Mammogram — right CC. 52-year-old patient.
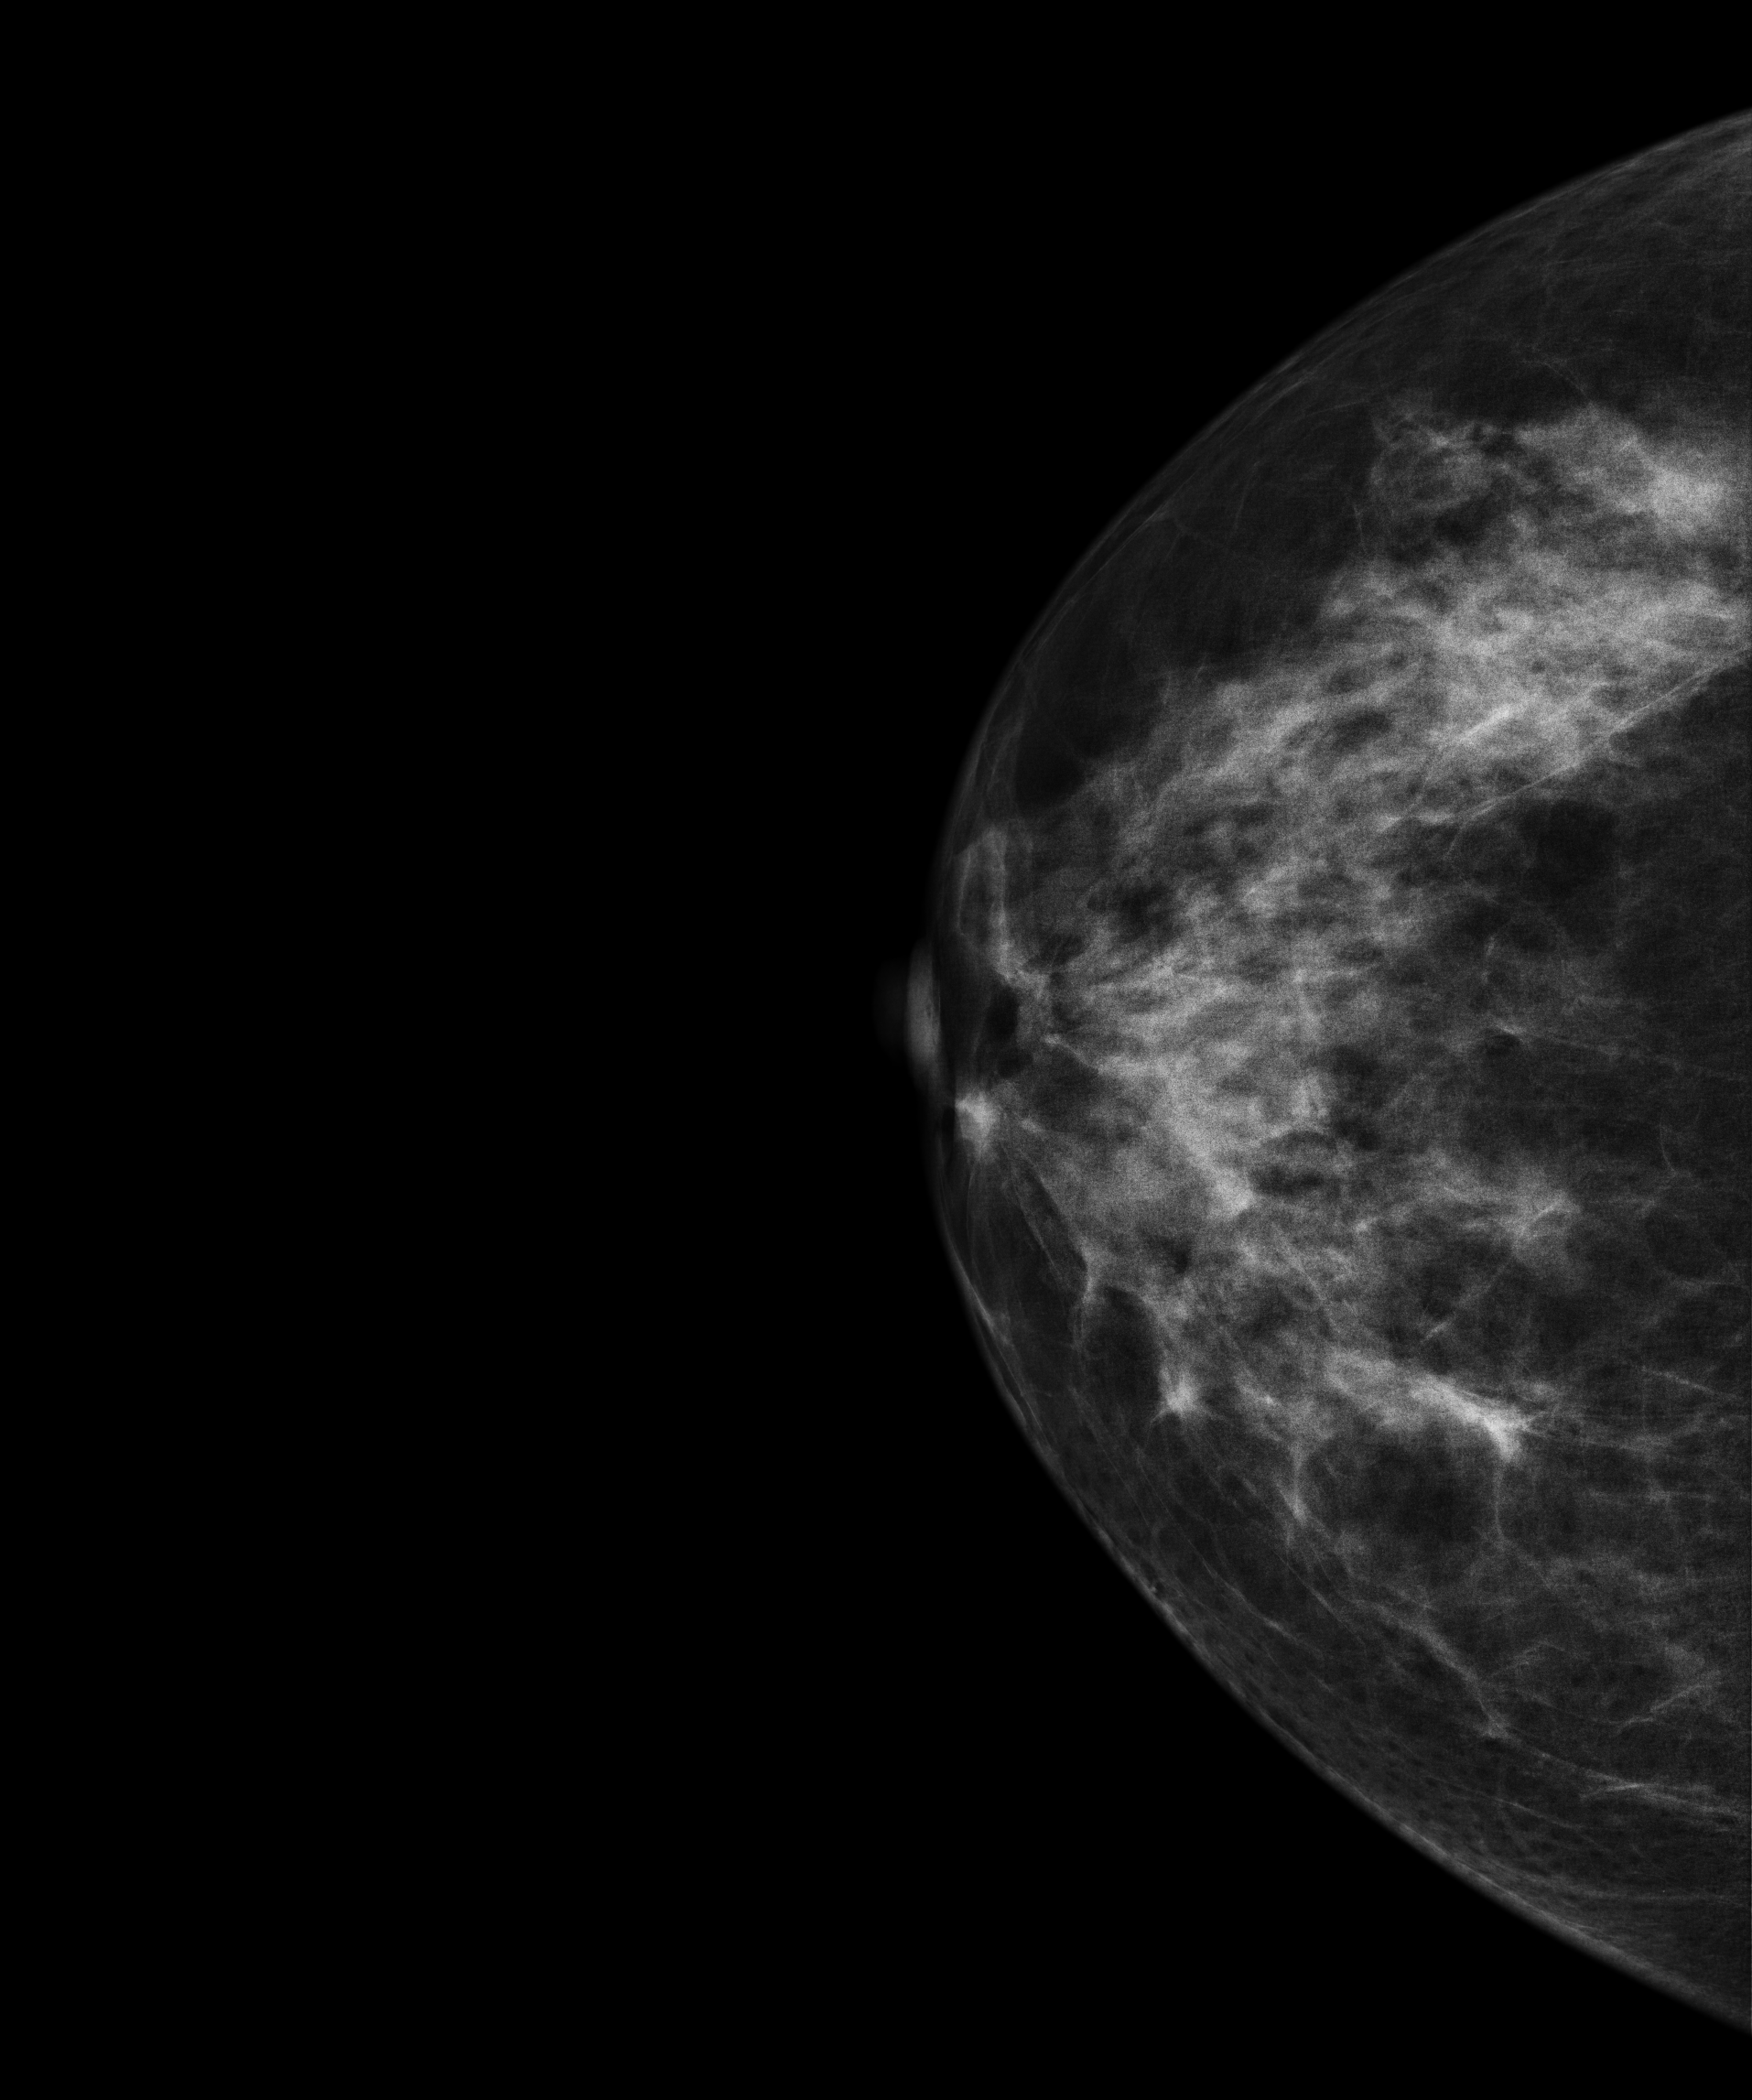
Contralateral breast — no documented abnormality on this side.